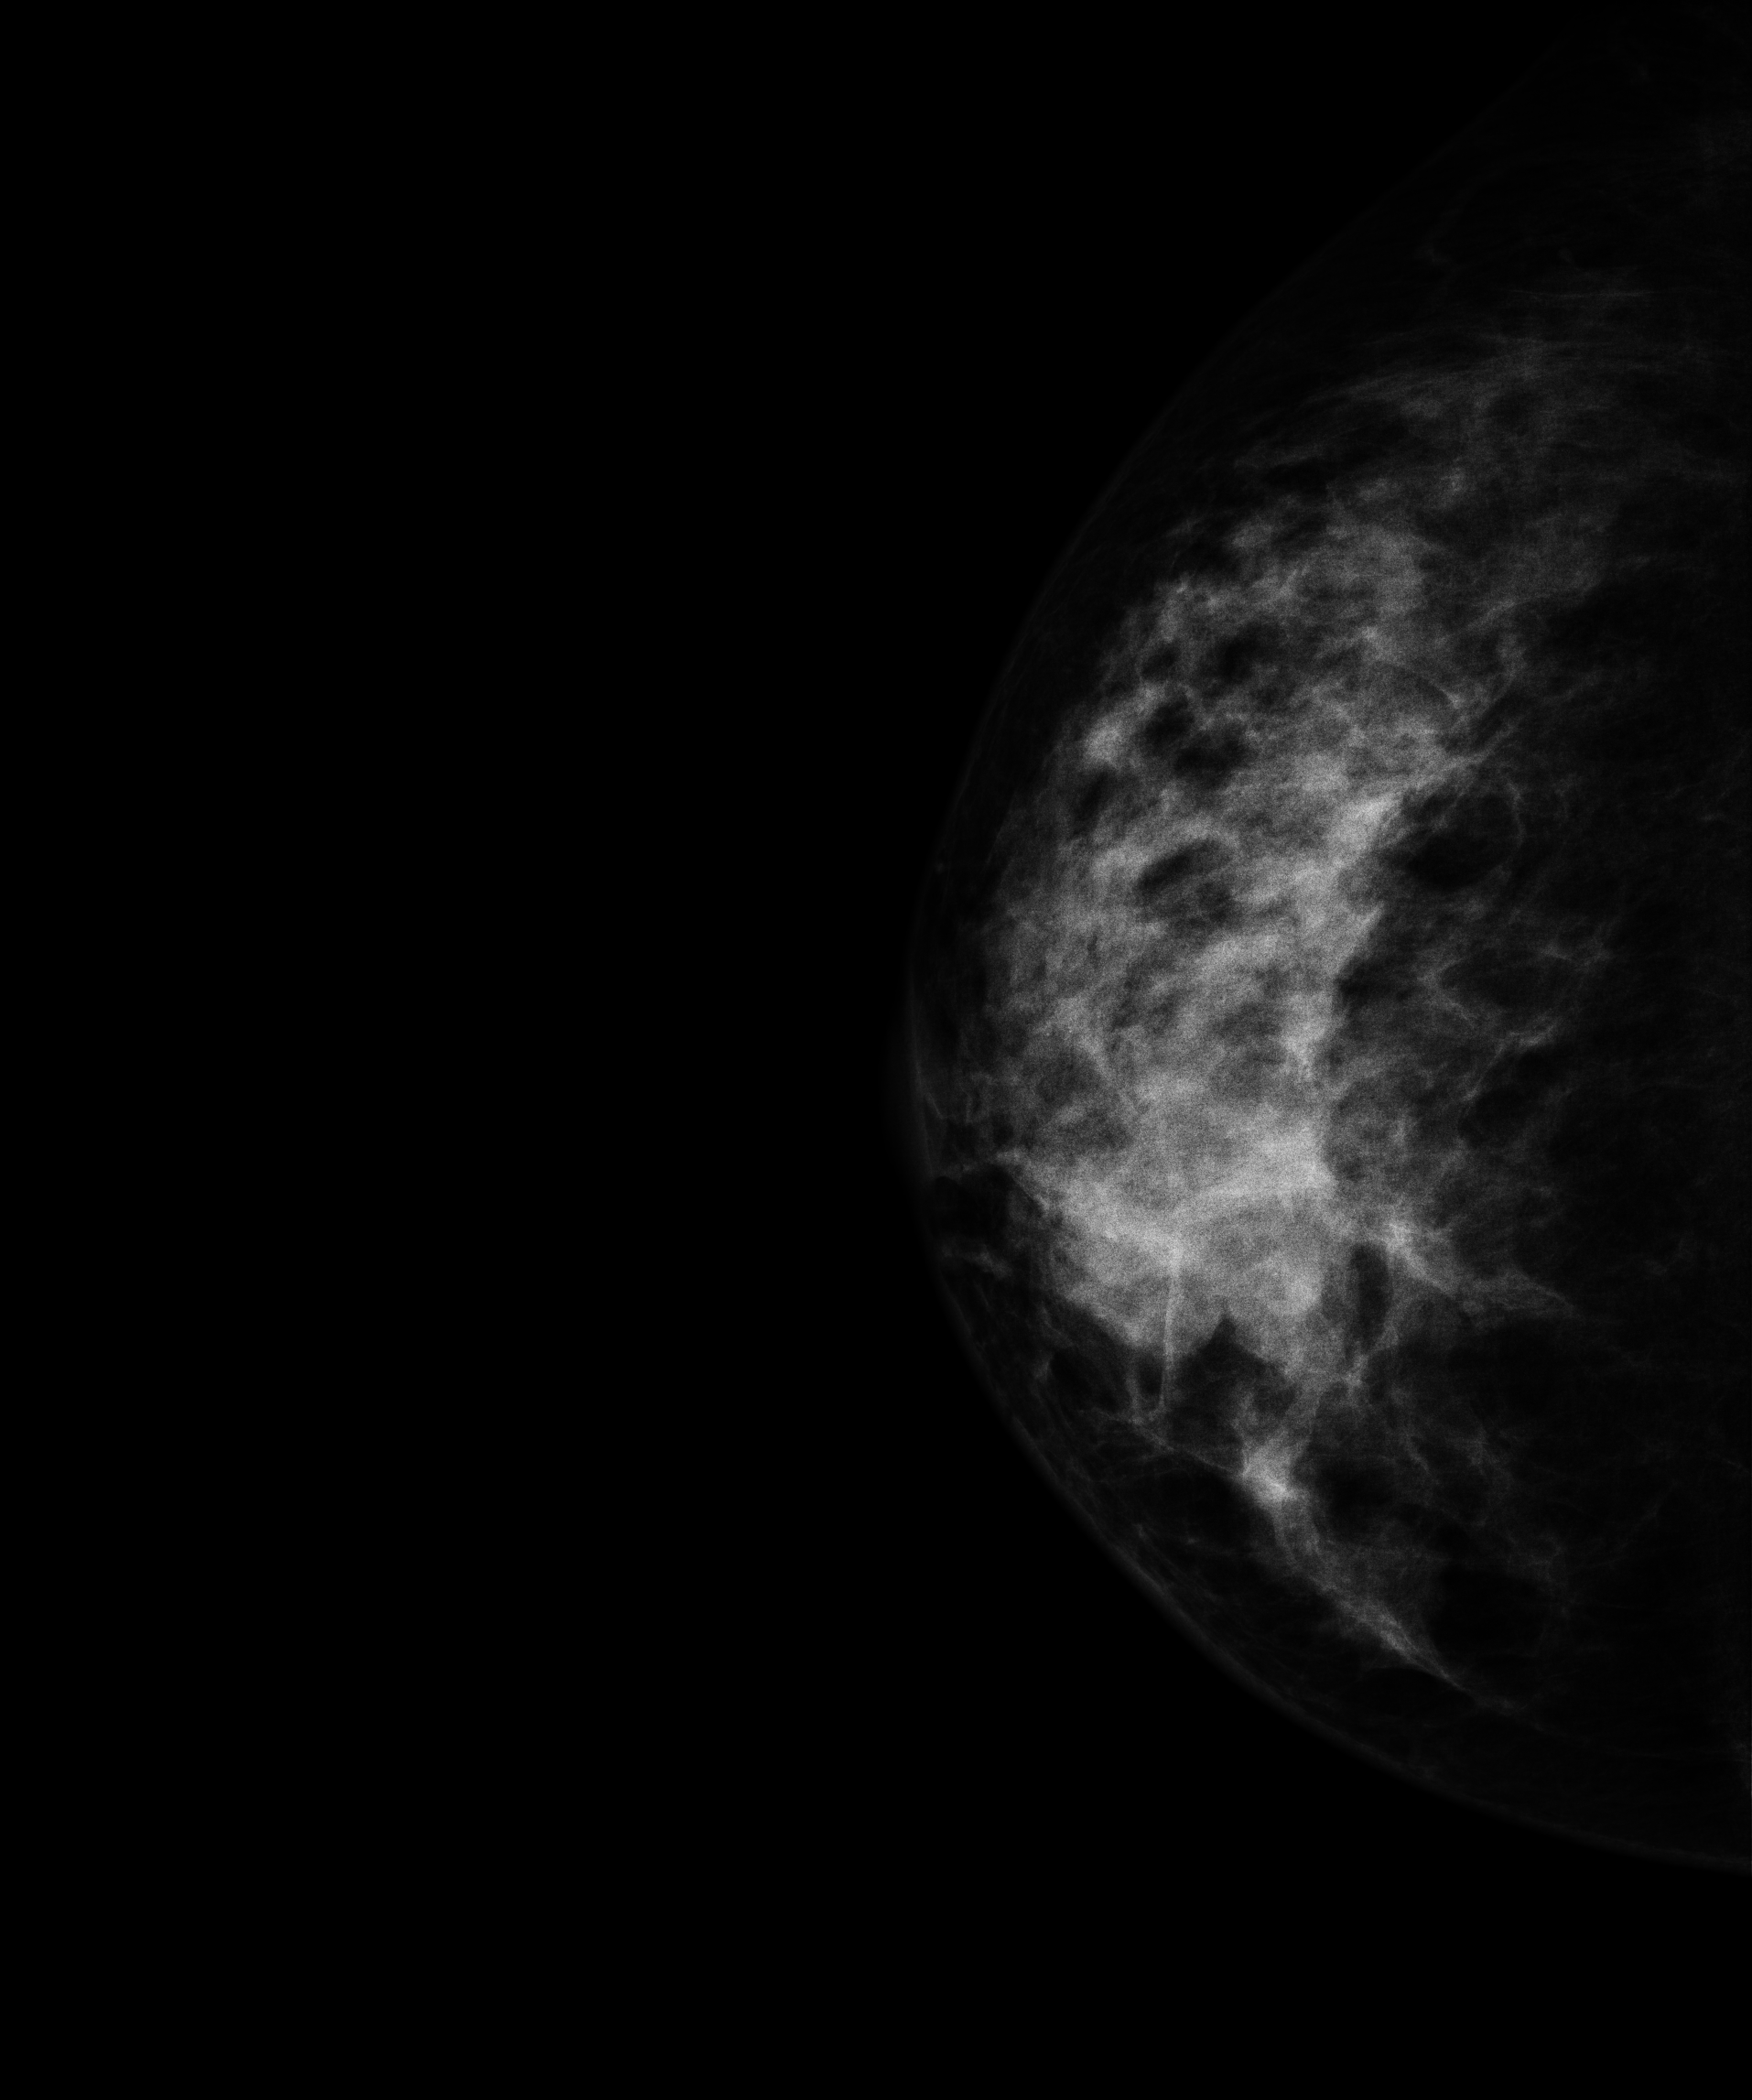
Mammogram — right MLO. Patient age 42.
This breast has a mass, biopsy-confirmed malignant. Molecular subtype: HER2-enriched.